CC mammogram of the left breast. Patient age 36.
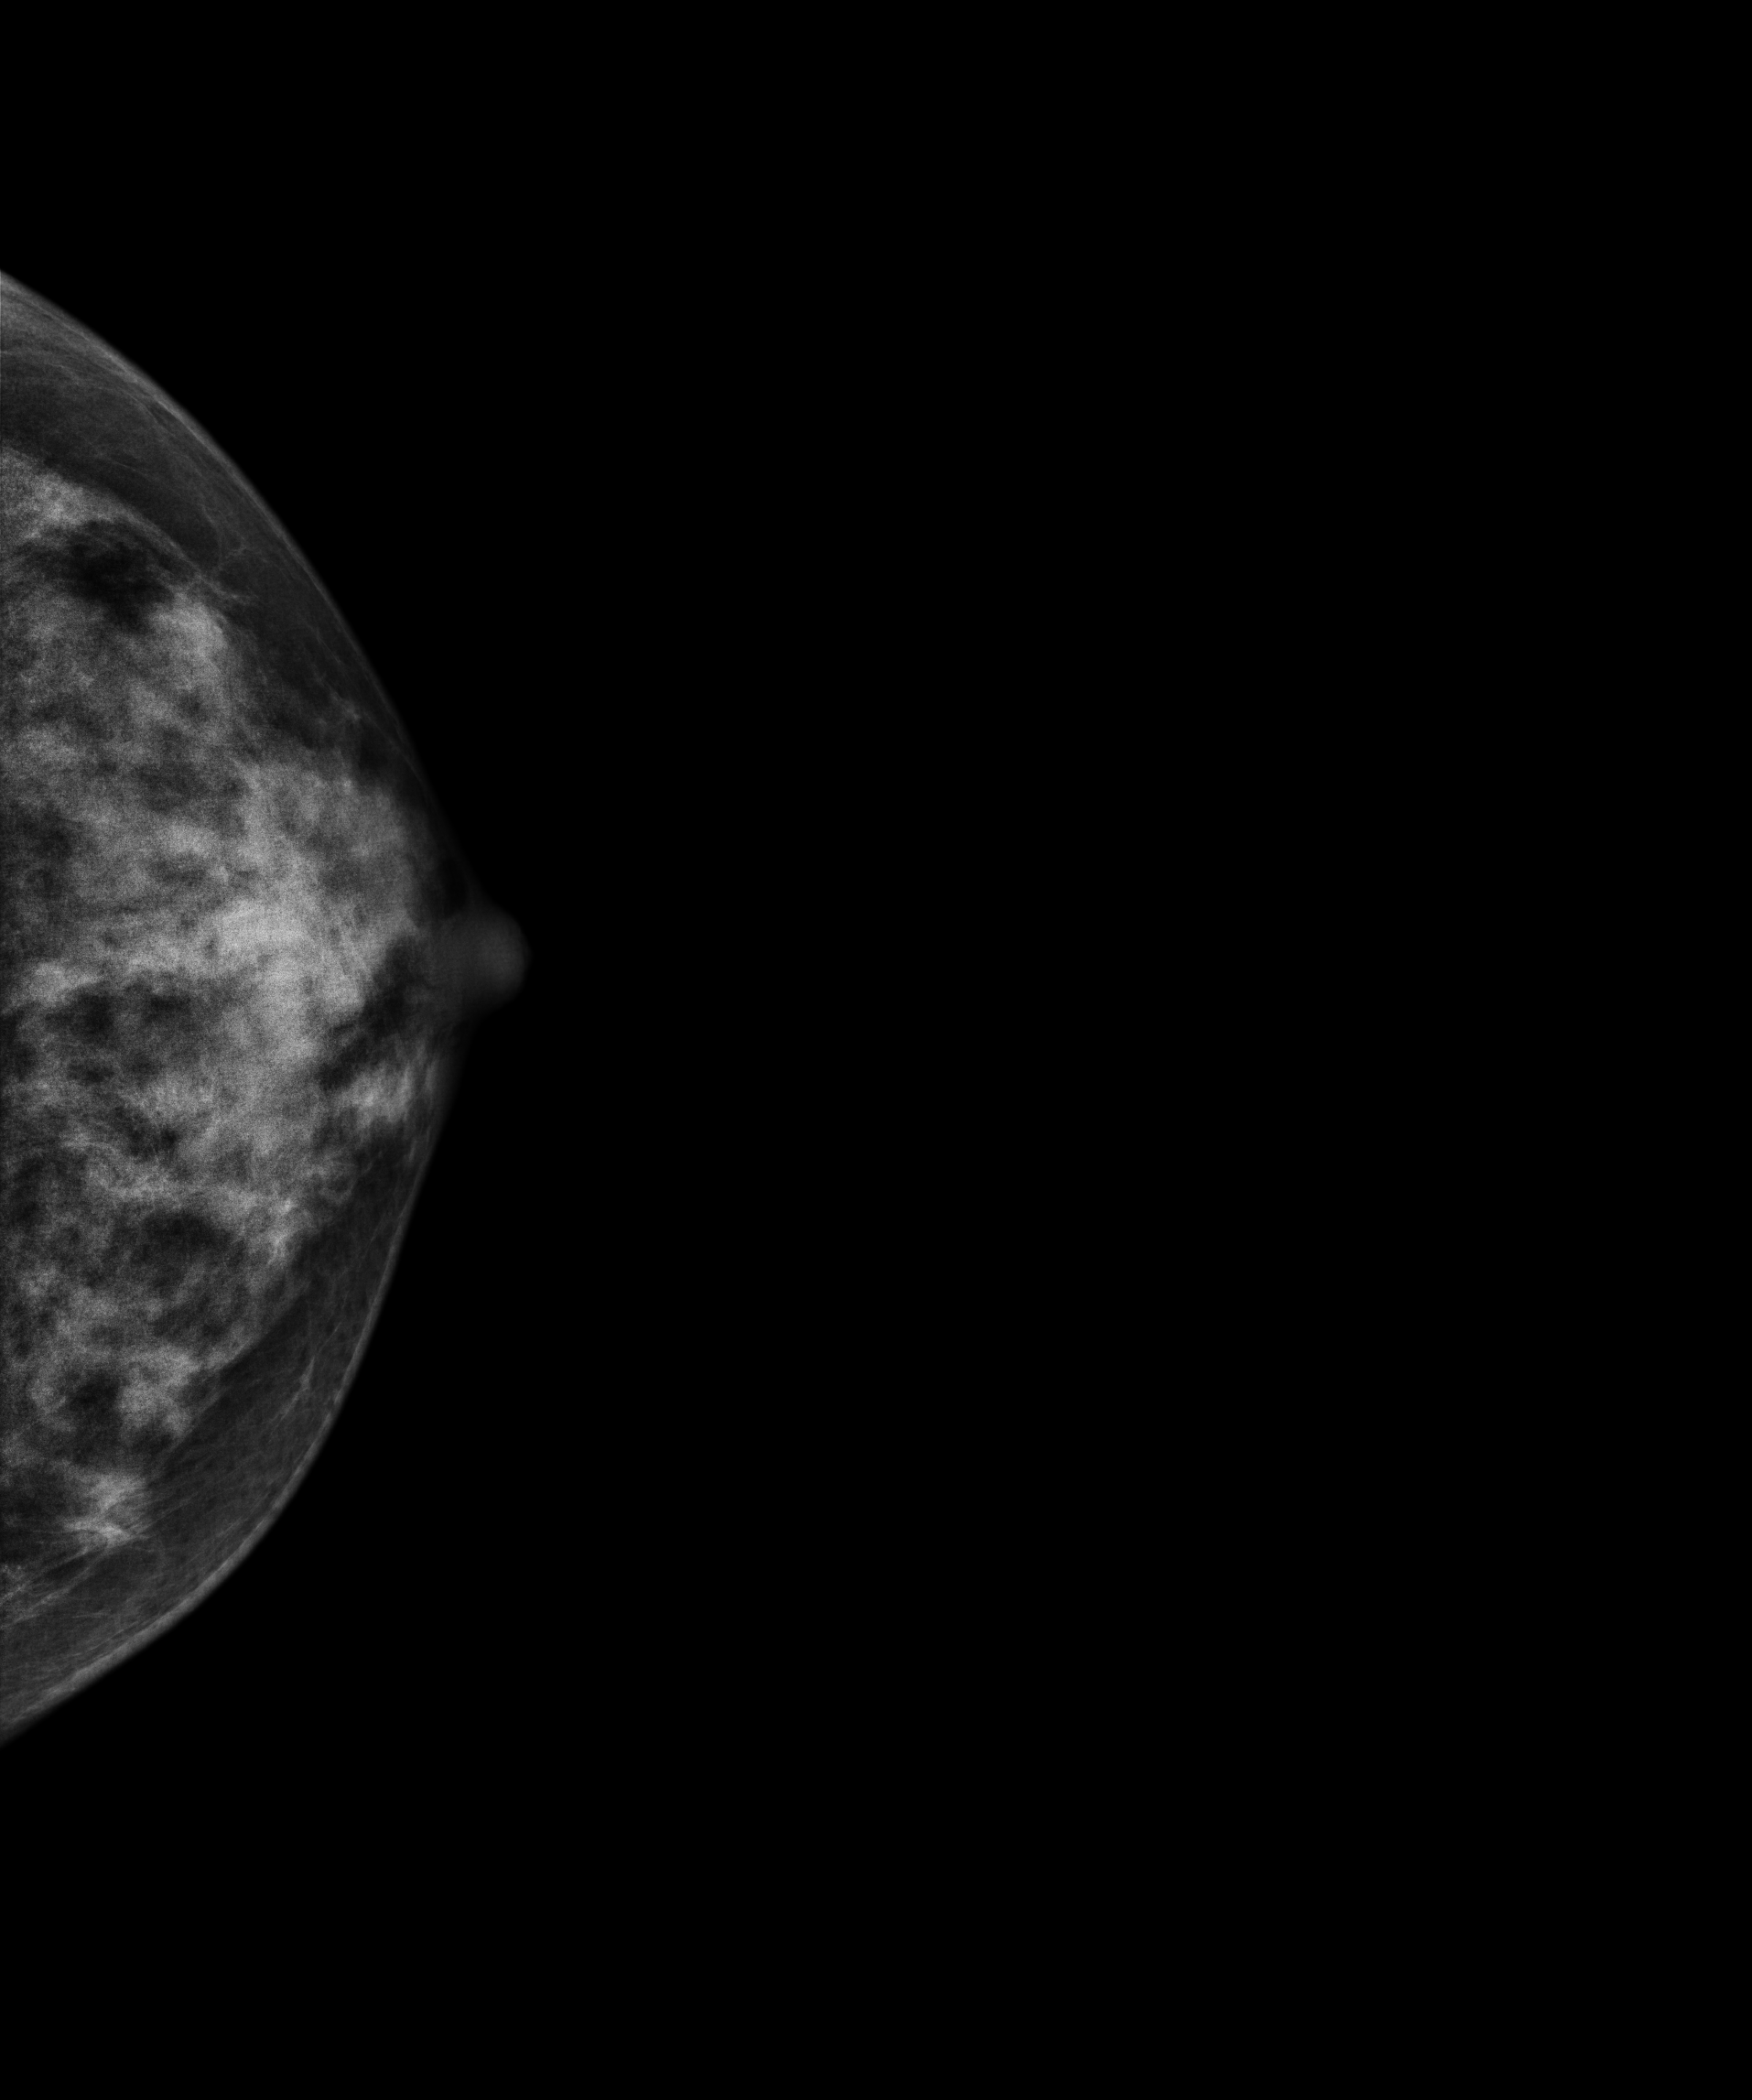
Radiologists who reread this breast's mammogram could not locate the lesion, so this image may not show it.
This breast has a mass, pathology-confirmed benign.